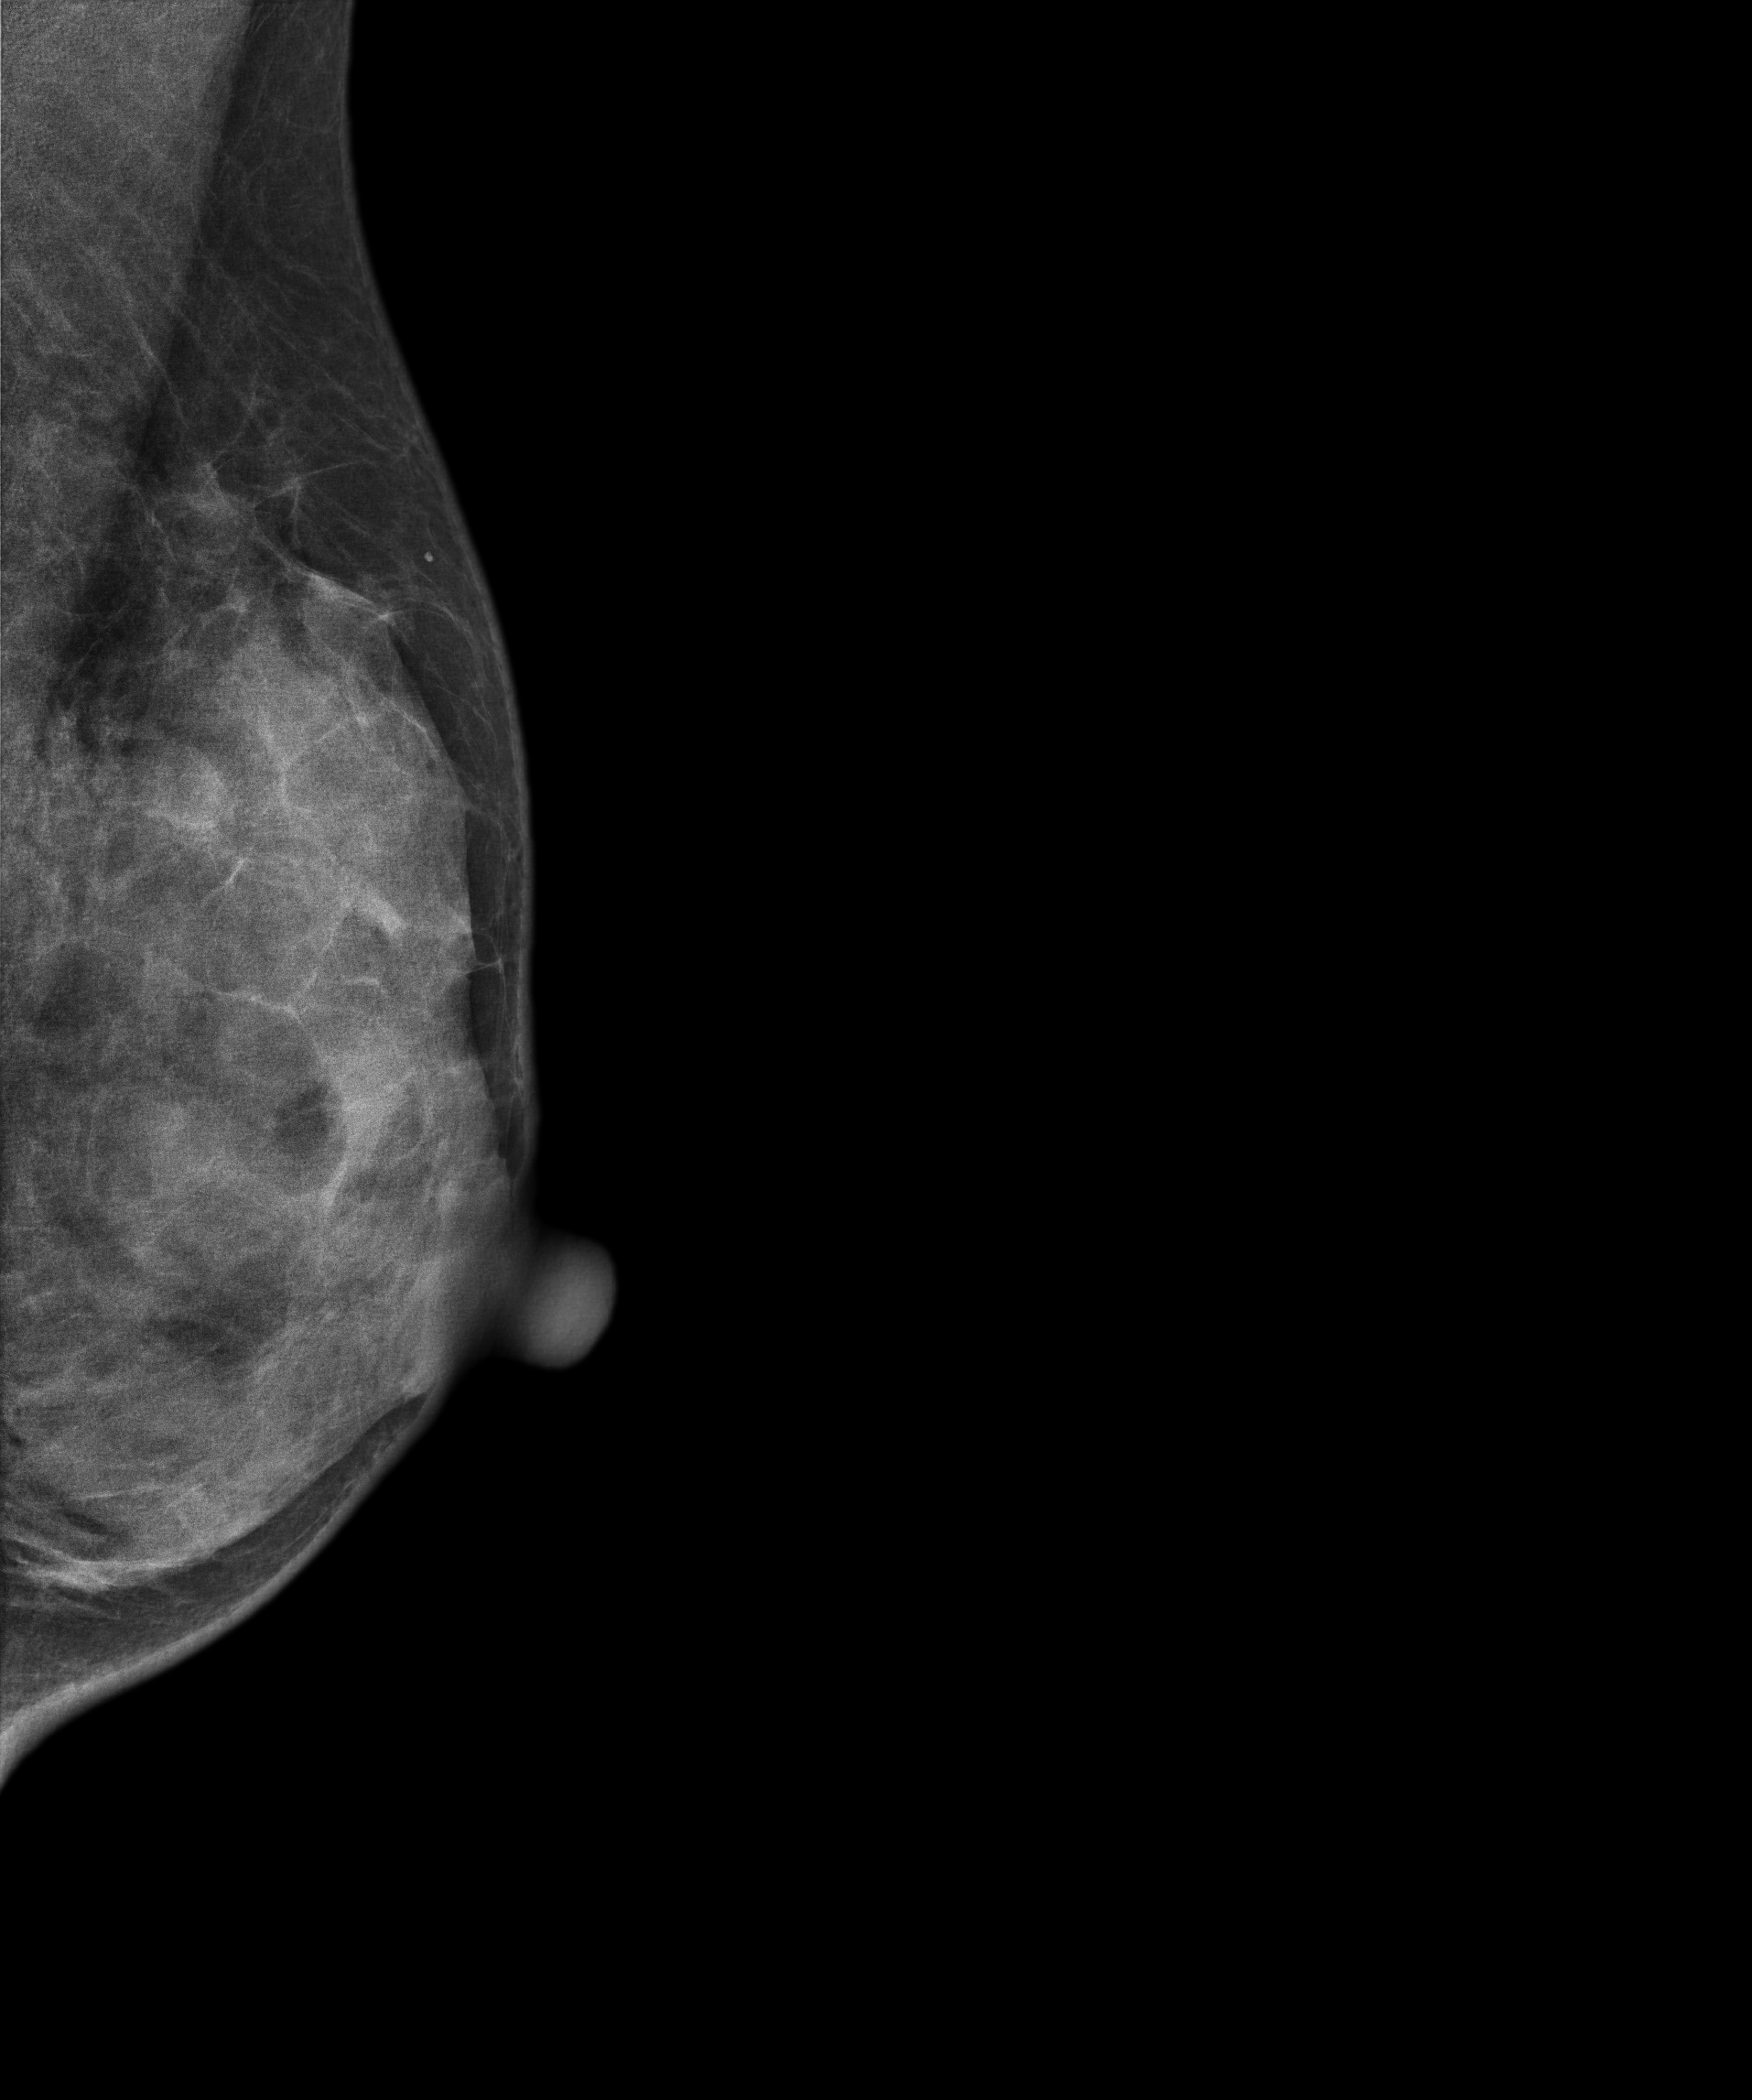
Mammogram, left breast, medio-lateral oblique view. 39-year-old patient.
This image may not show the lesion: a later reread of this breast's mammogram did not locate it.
This breast has a mass, biopsy-proven malignant.